Right-breast mammogram, cranio-caudal. 39-year-old patient.
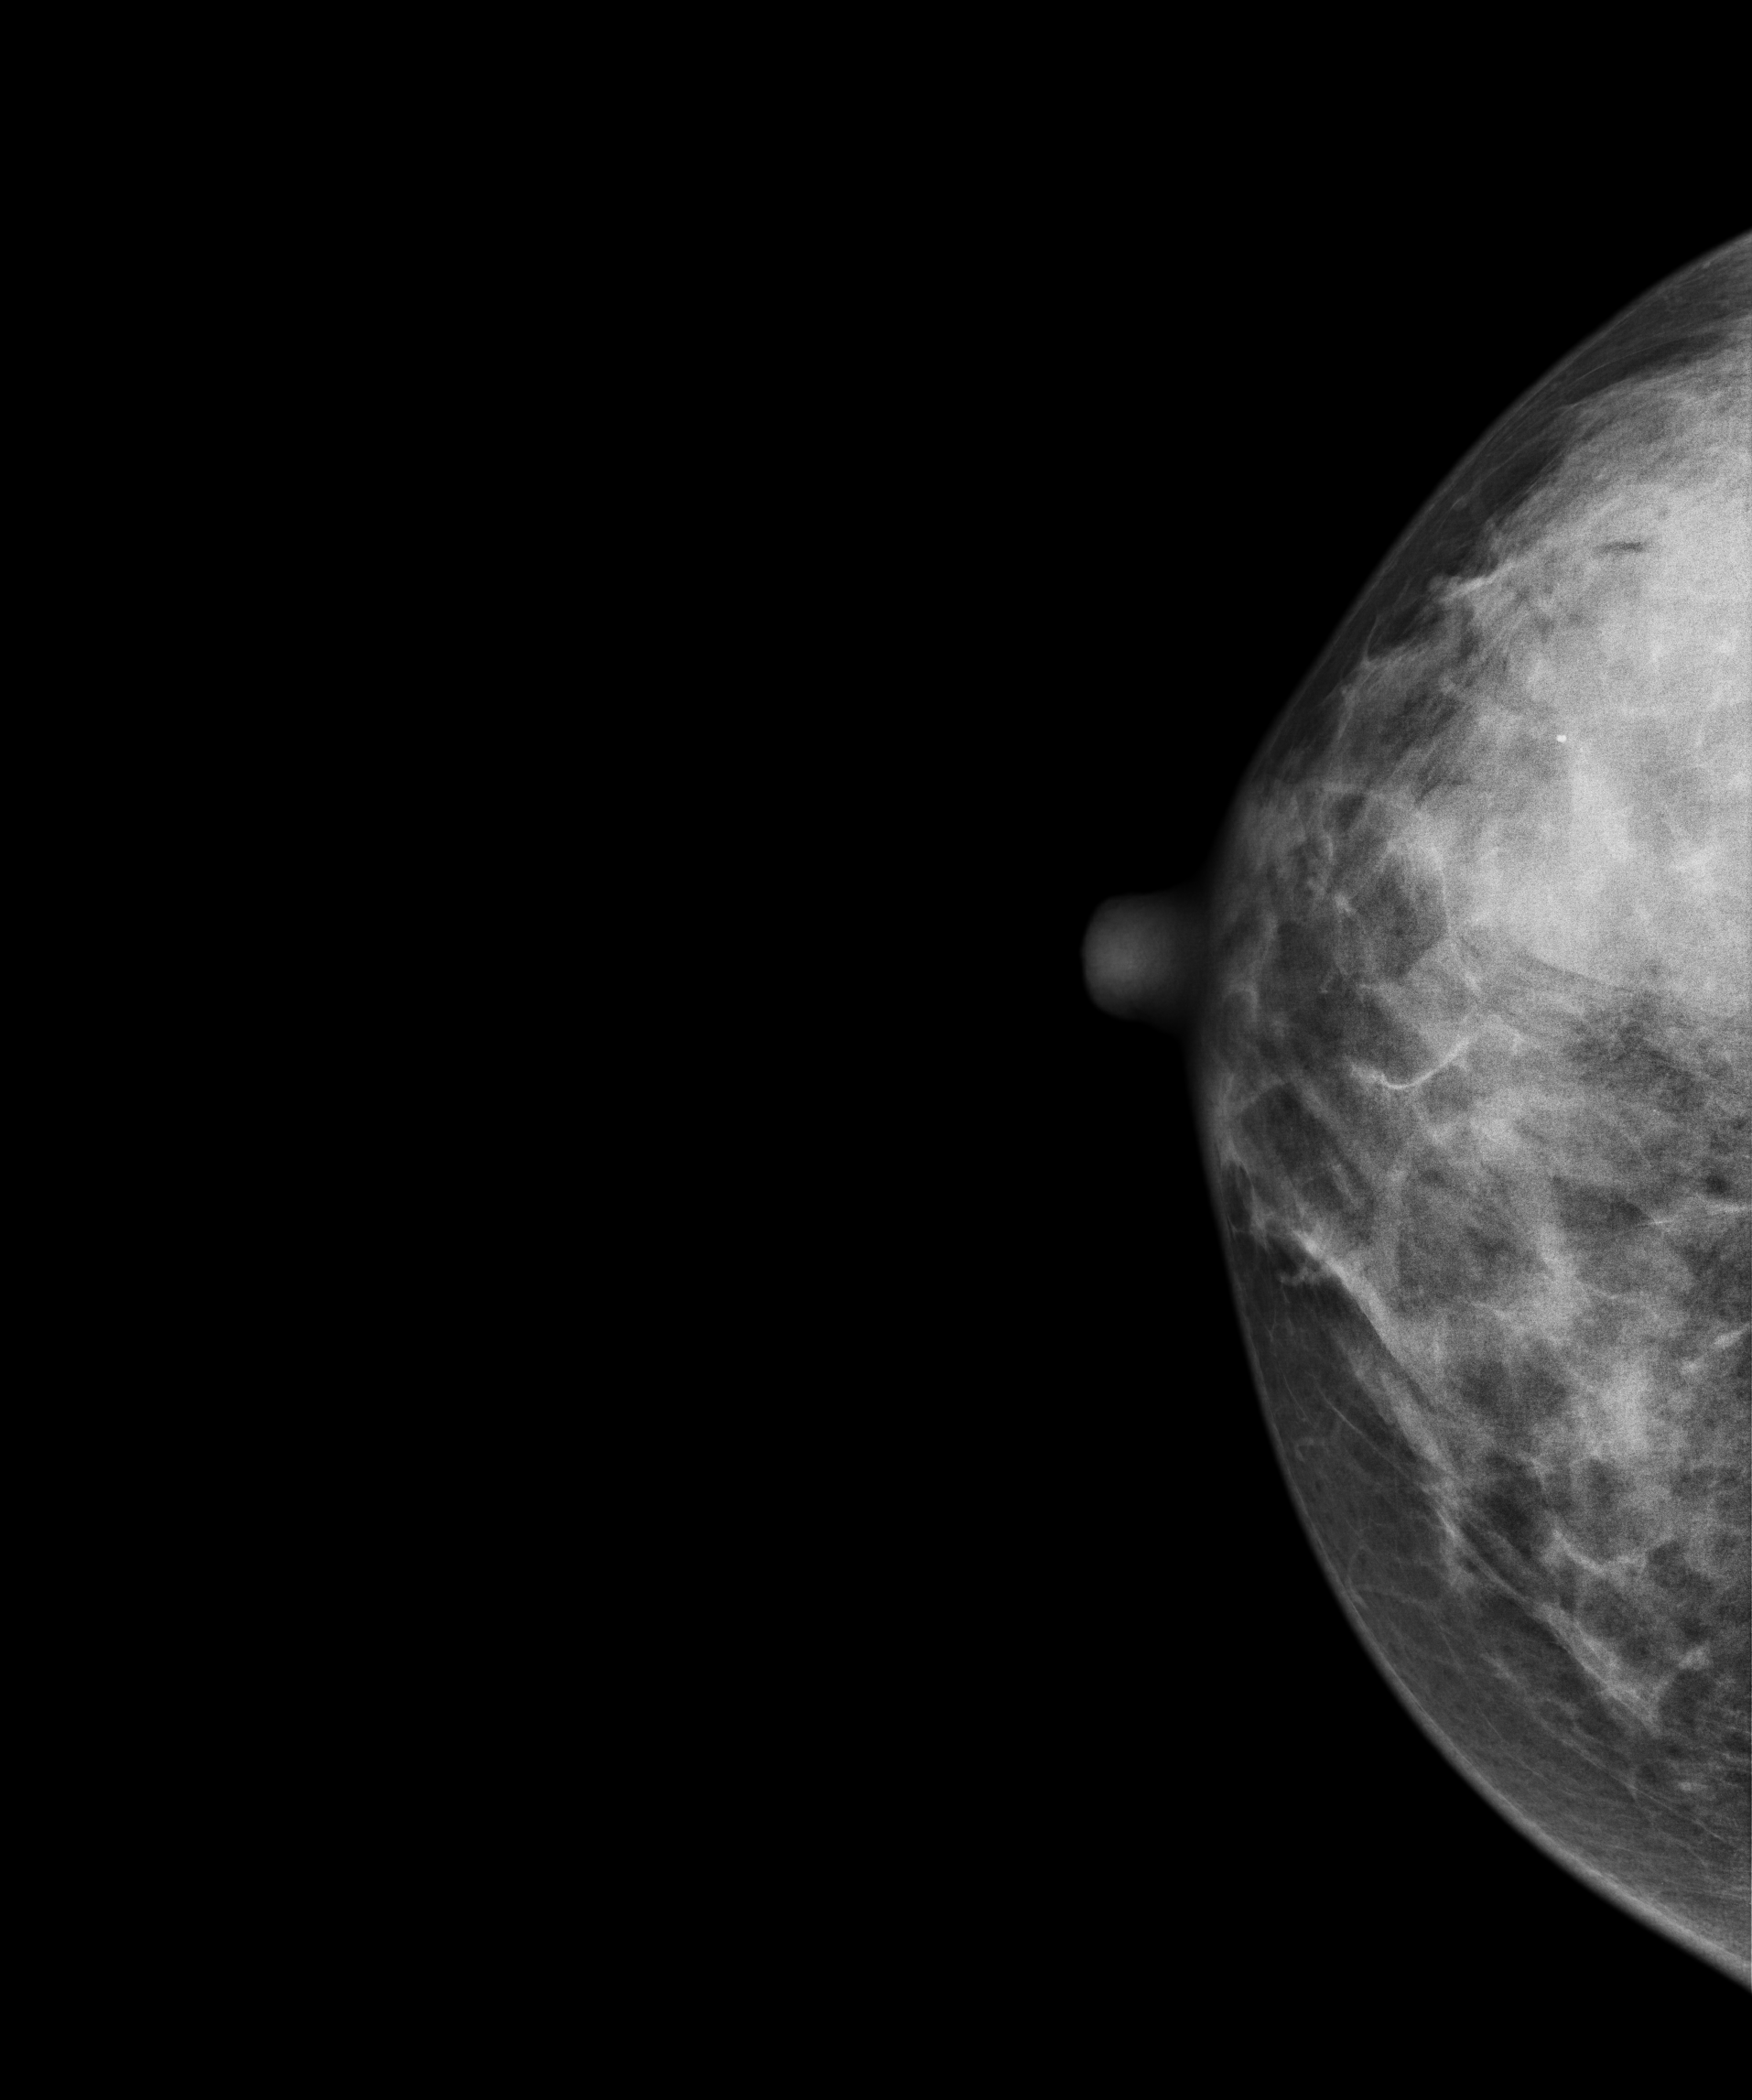
This breast has a mass and calcifications, biopsy-confirmed benign.